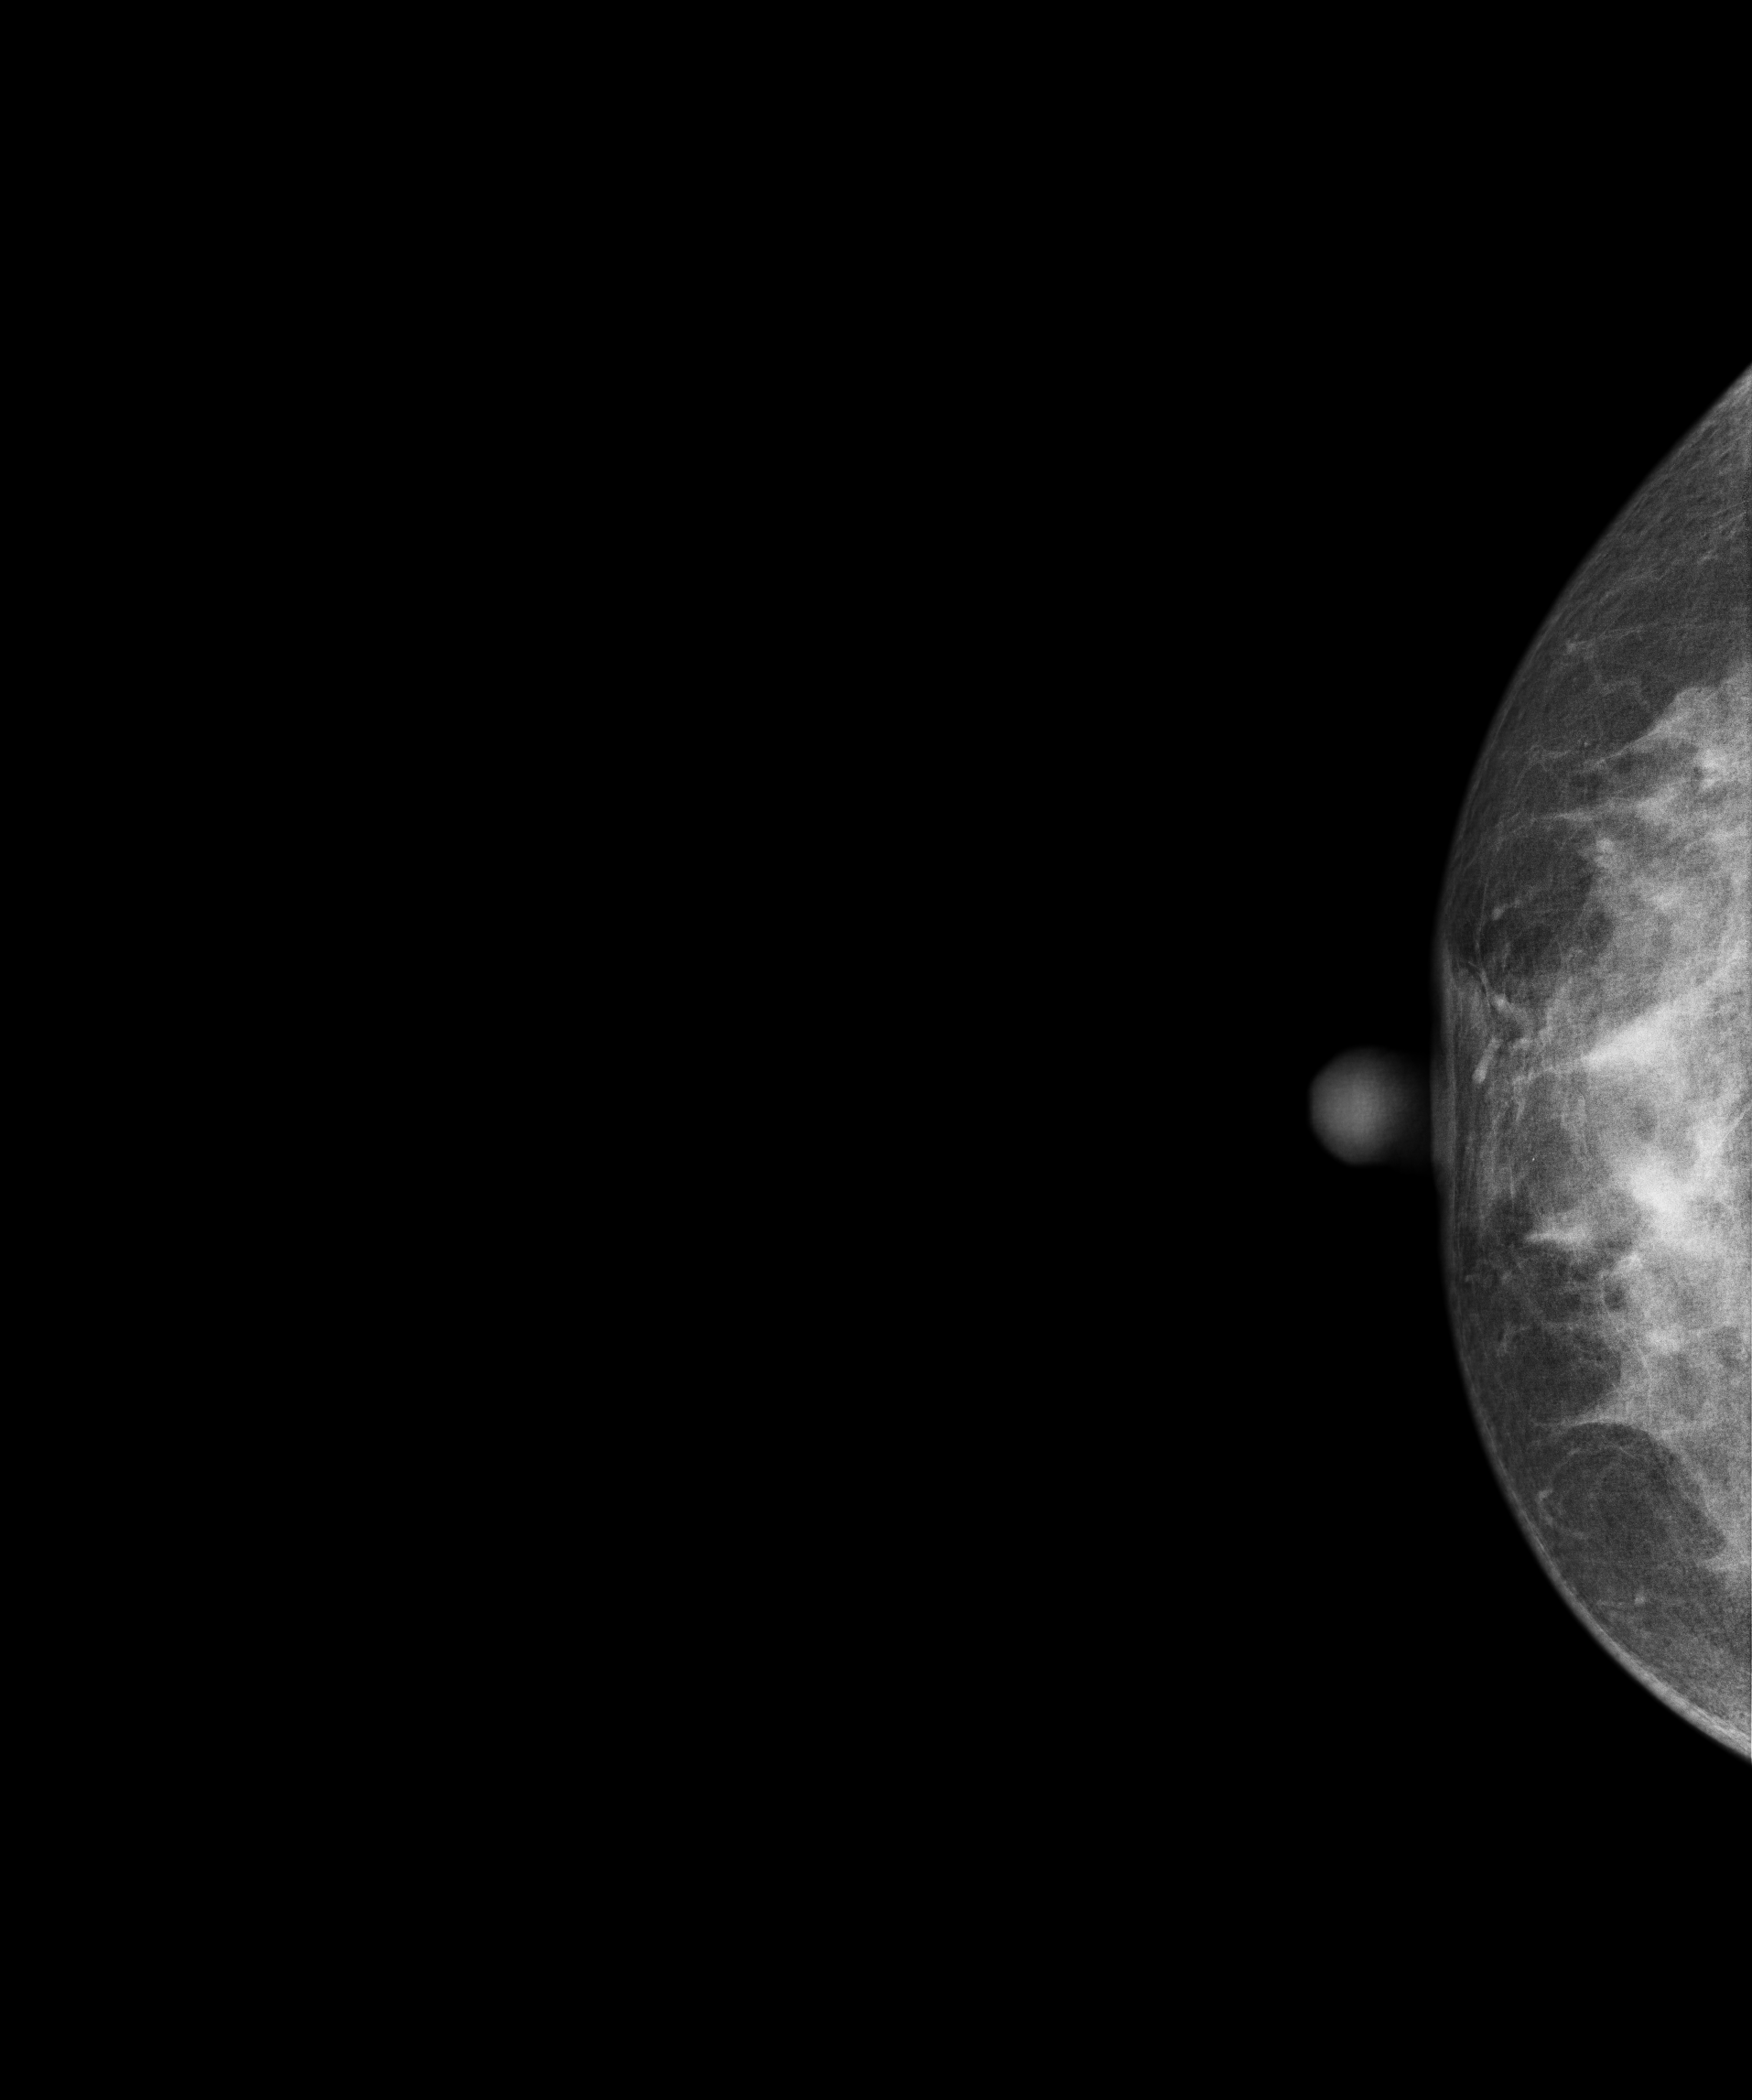
Right-breast mammogram, CC. 54-year-old patient.
Contralateral breast — no documented abnormality on this side.